Mammogram, left breast, medio-lateral oblique view. Patient age 48.
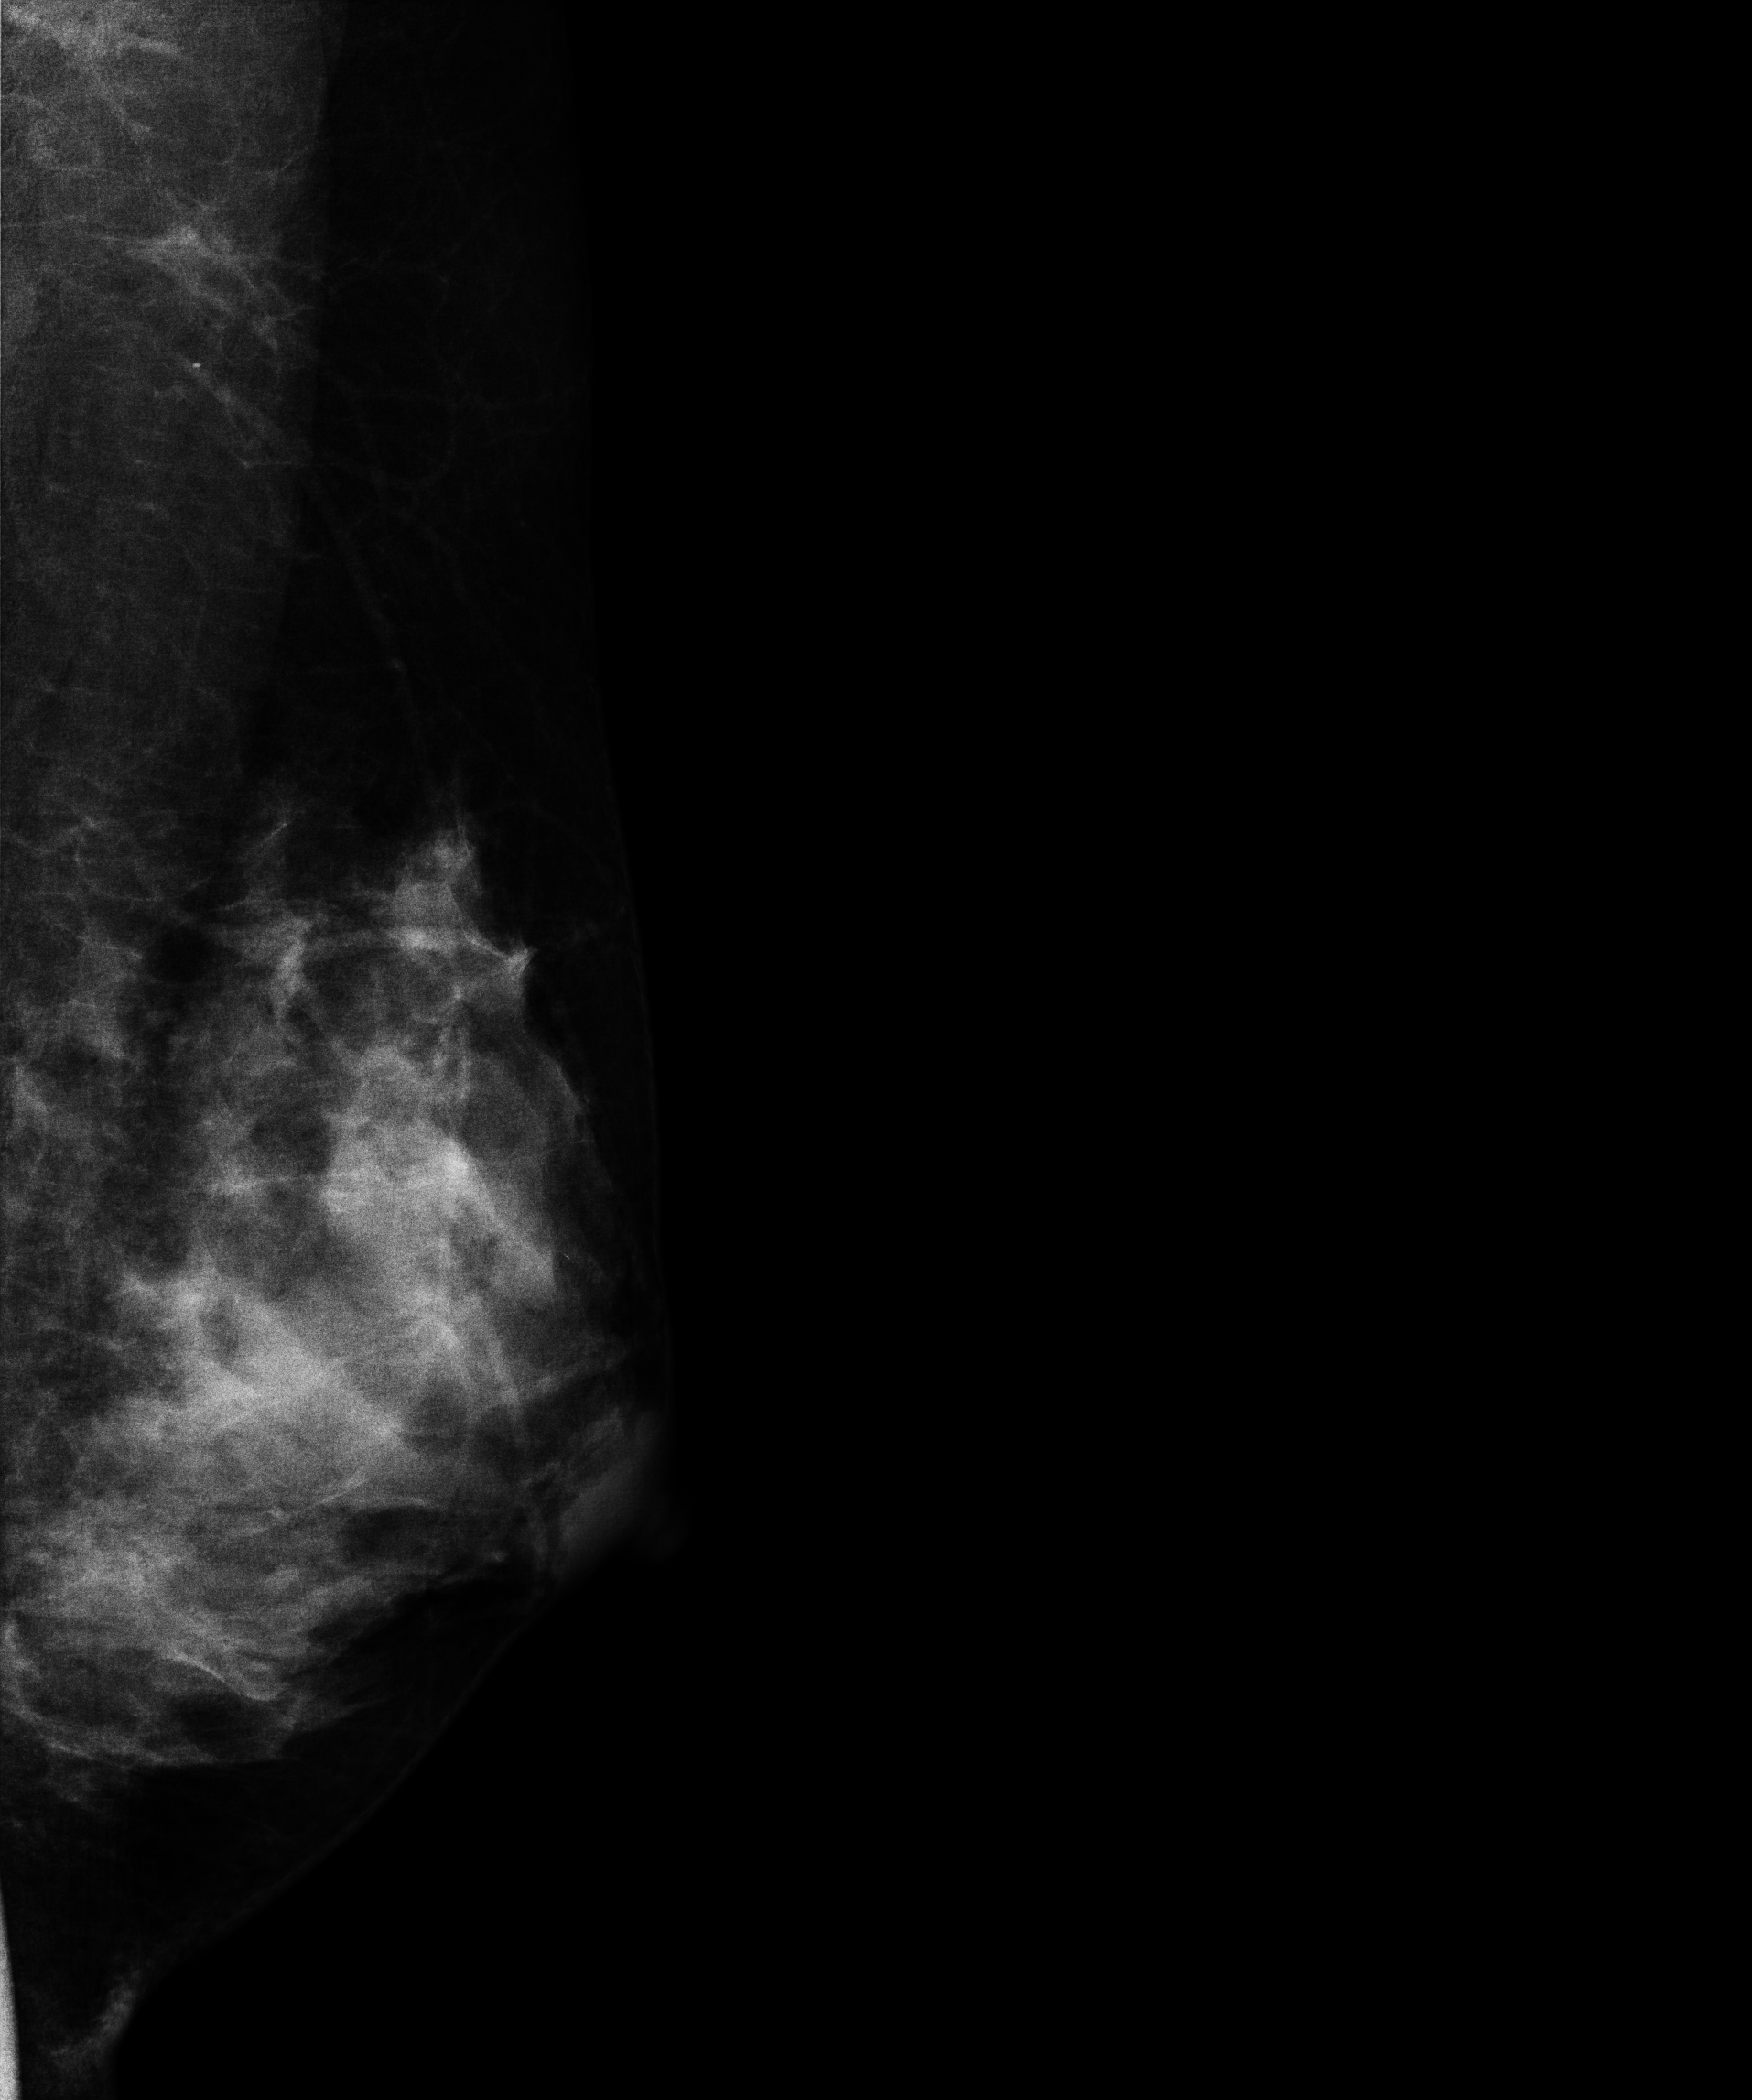
Contralateral breast — no documented abnormality on this side.